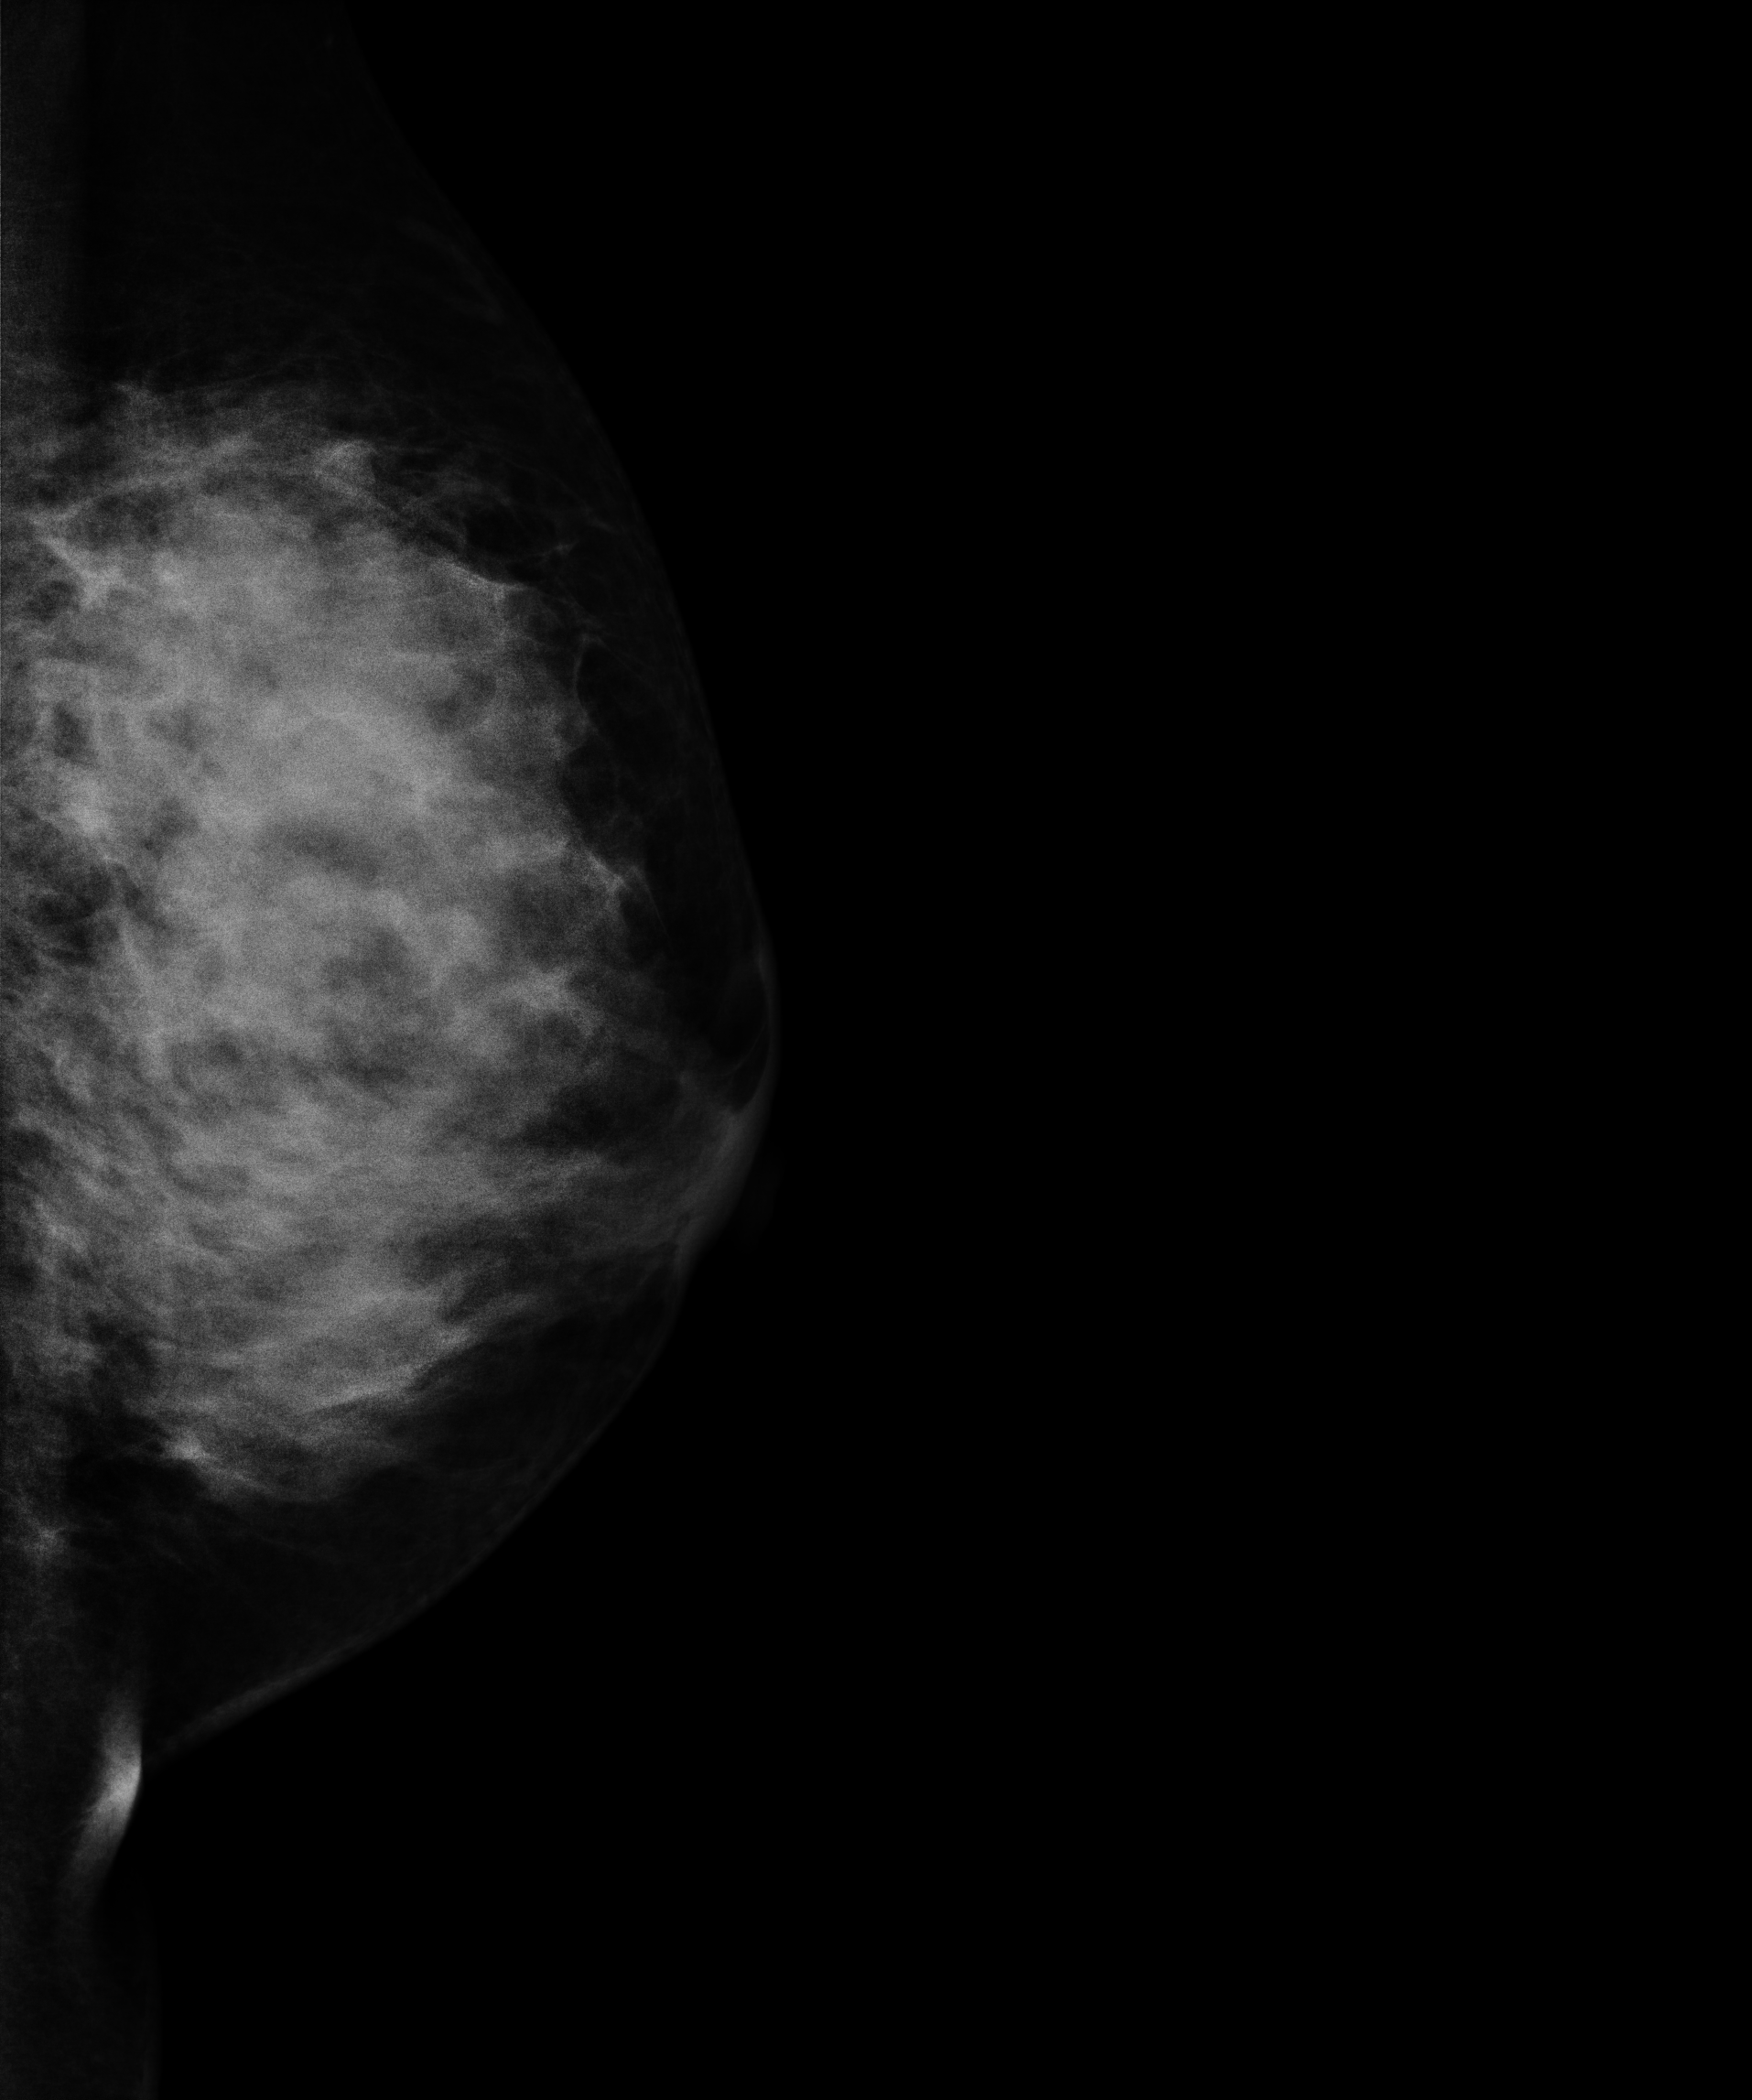
Mammogram — left MLO. Patient age 40.
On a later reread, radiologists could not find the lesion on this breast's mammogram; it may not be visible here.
This breast has a mass, pathology-confirmed benign.